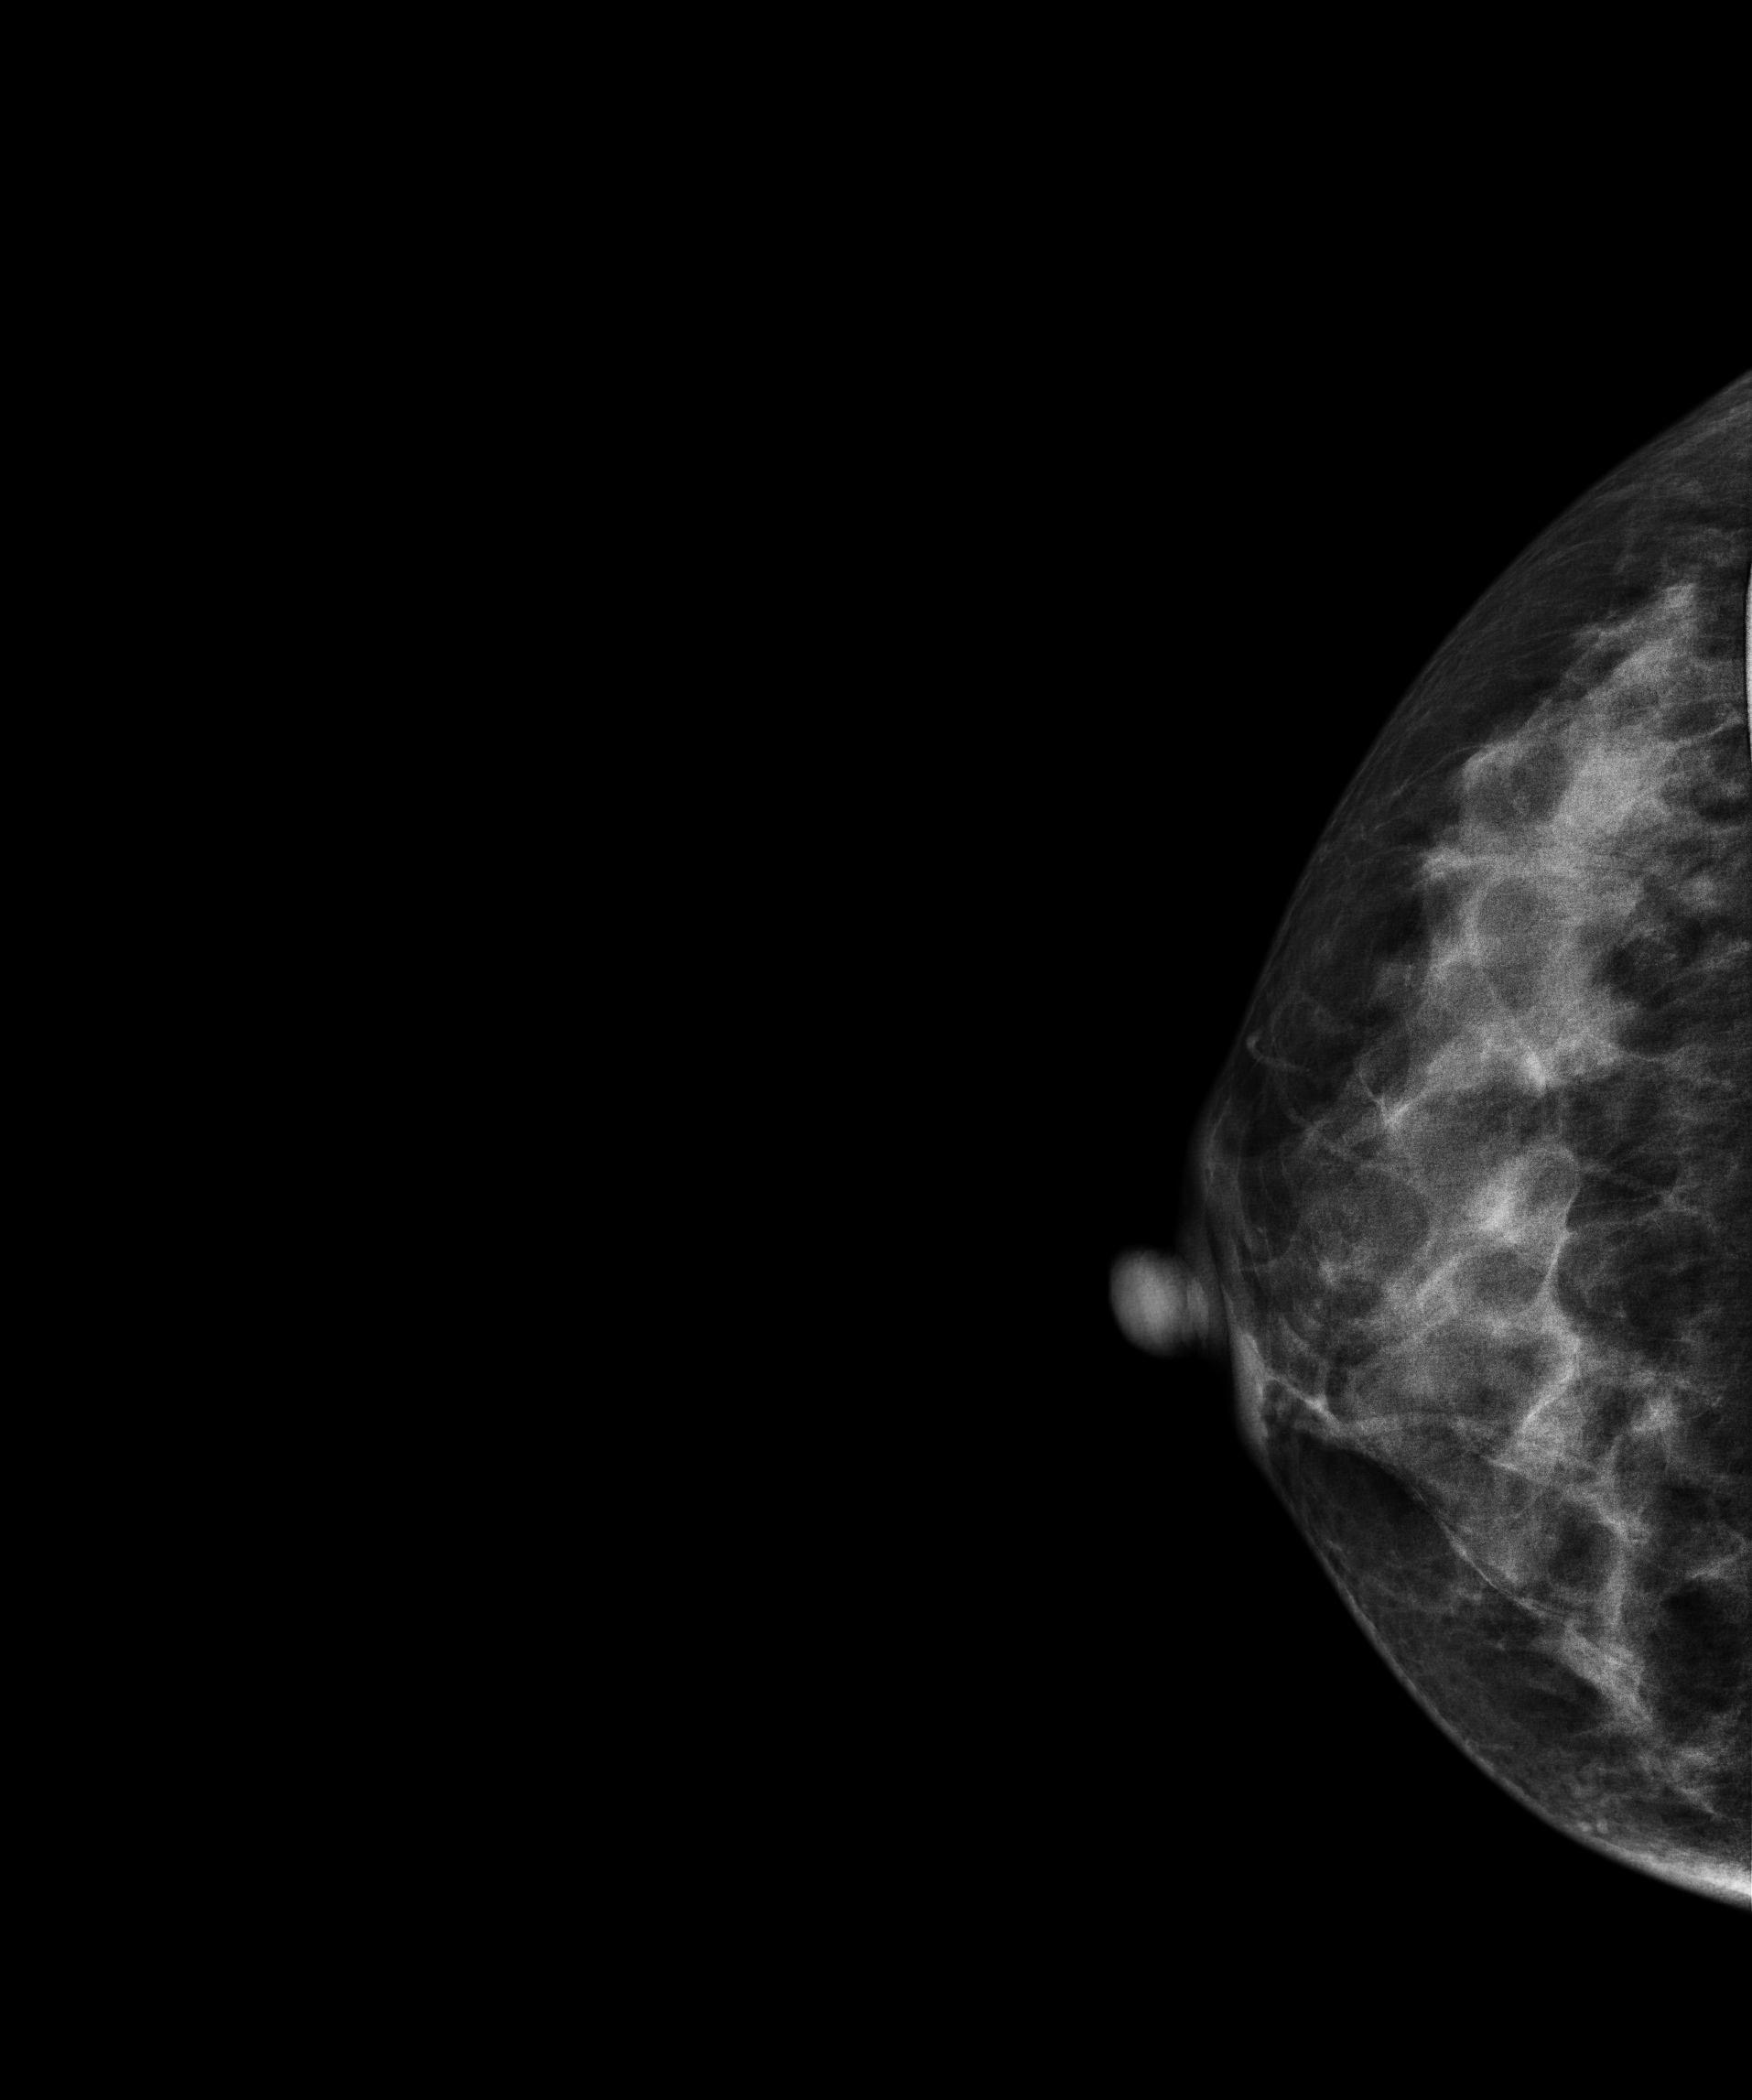
Right-breast mammogram, CC. 52 y/o patient.
Contralateral breast — no documented abnormality on this side.